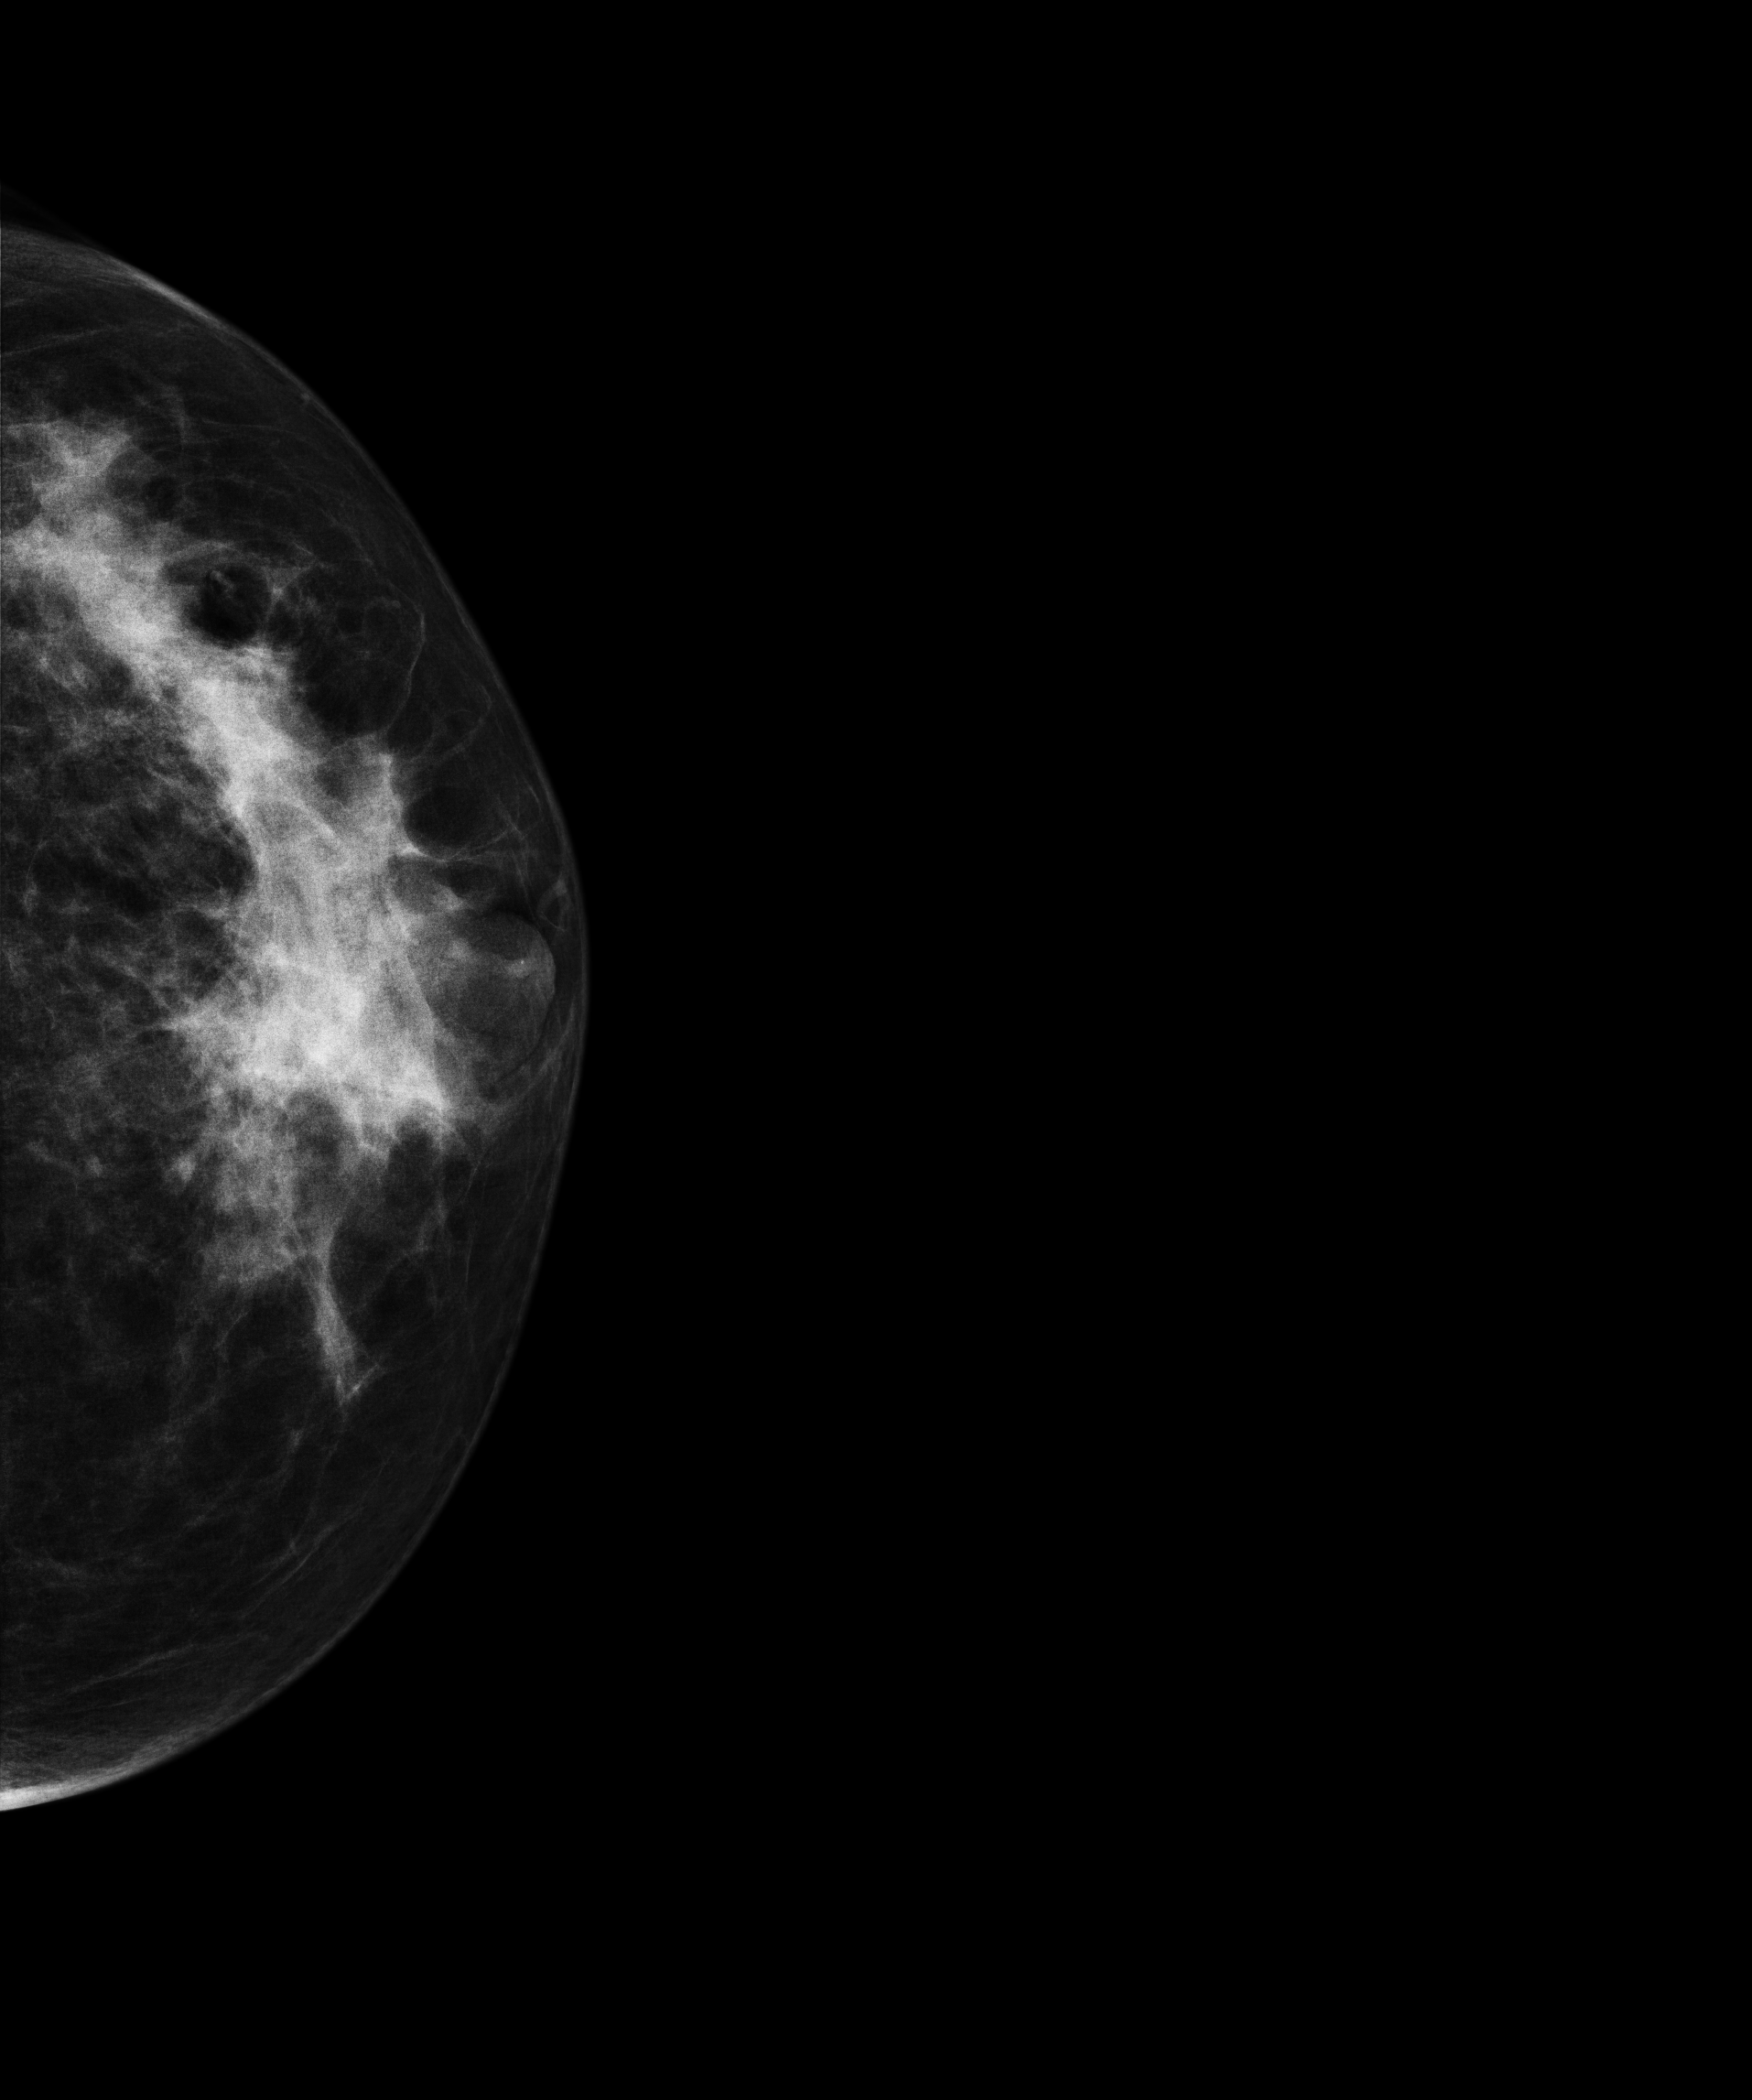
Digital mammography. Left breast, cranio-caudal projection. 42 y/o patient.
This breast has a mass, pathology-confirmed malignant. Molecular subtype: HER2-enriched.